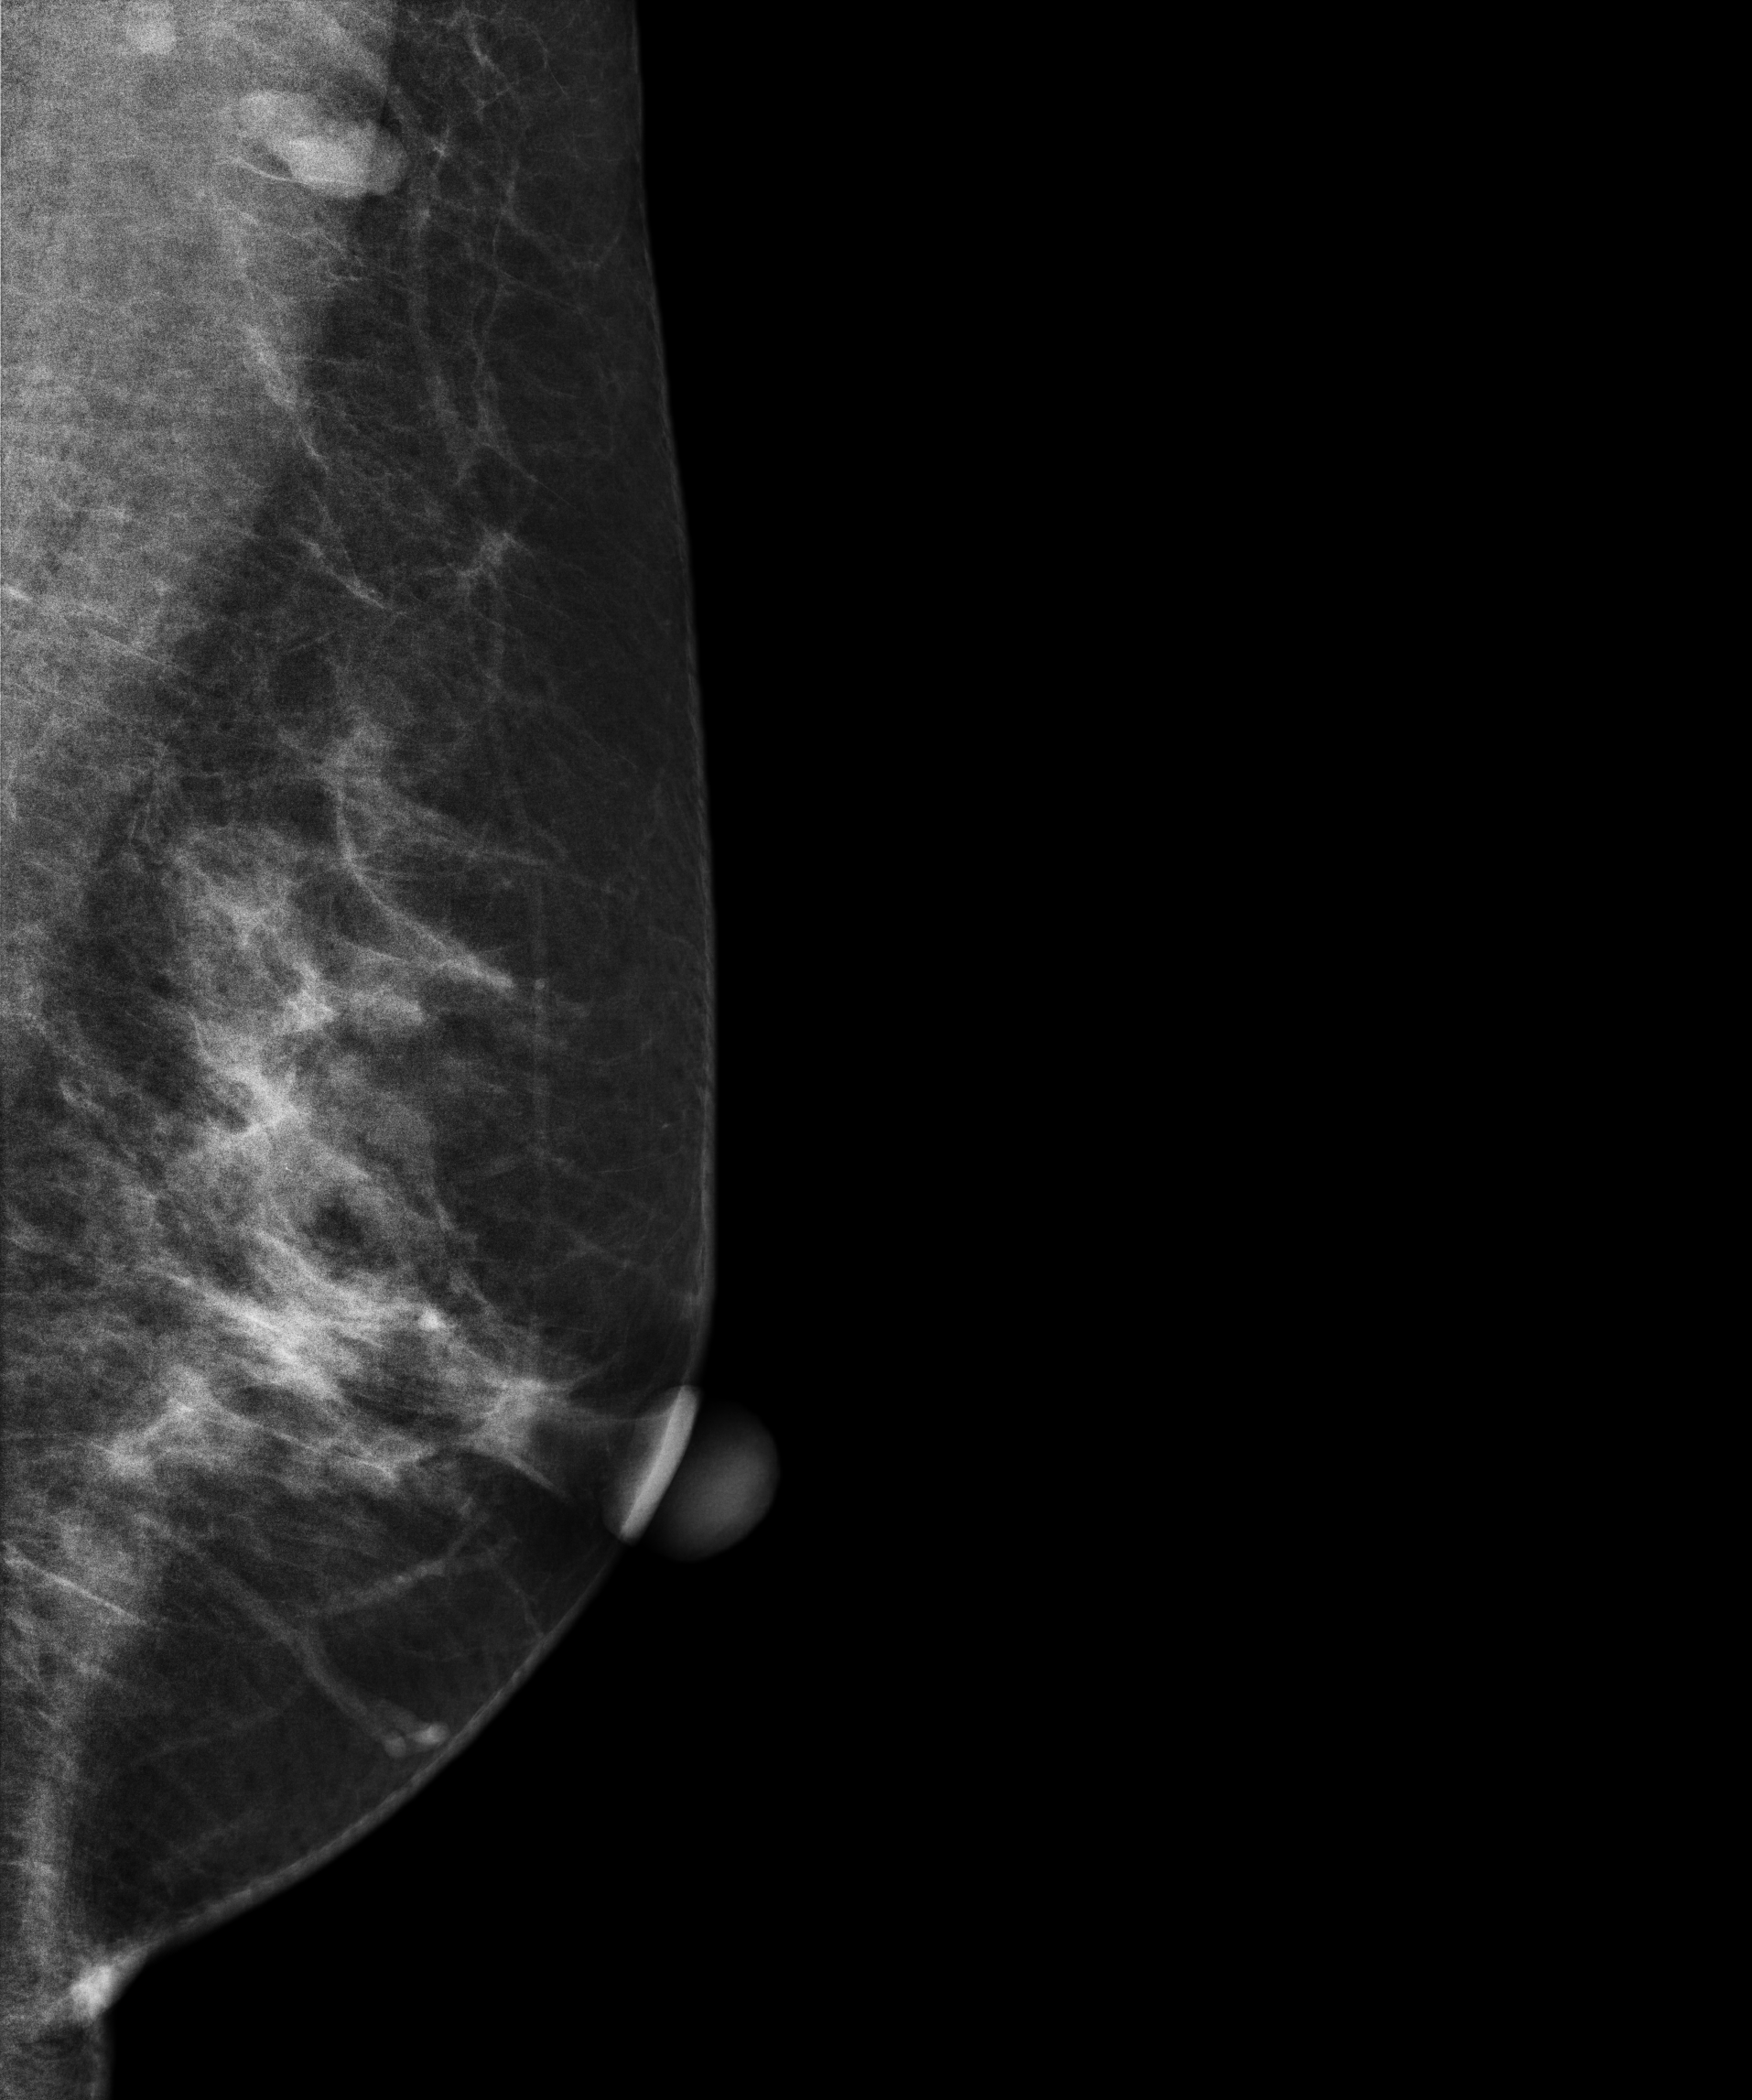
Left-breast mammogram, MLO. 50 y/o patient.
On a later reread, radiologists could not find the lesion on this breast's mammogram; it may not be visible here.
This breast has a mass and calcifications, pathology-confirmed malignant.